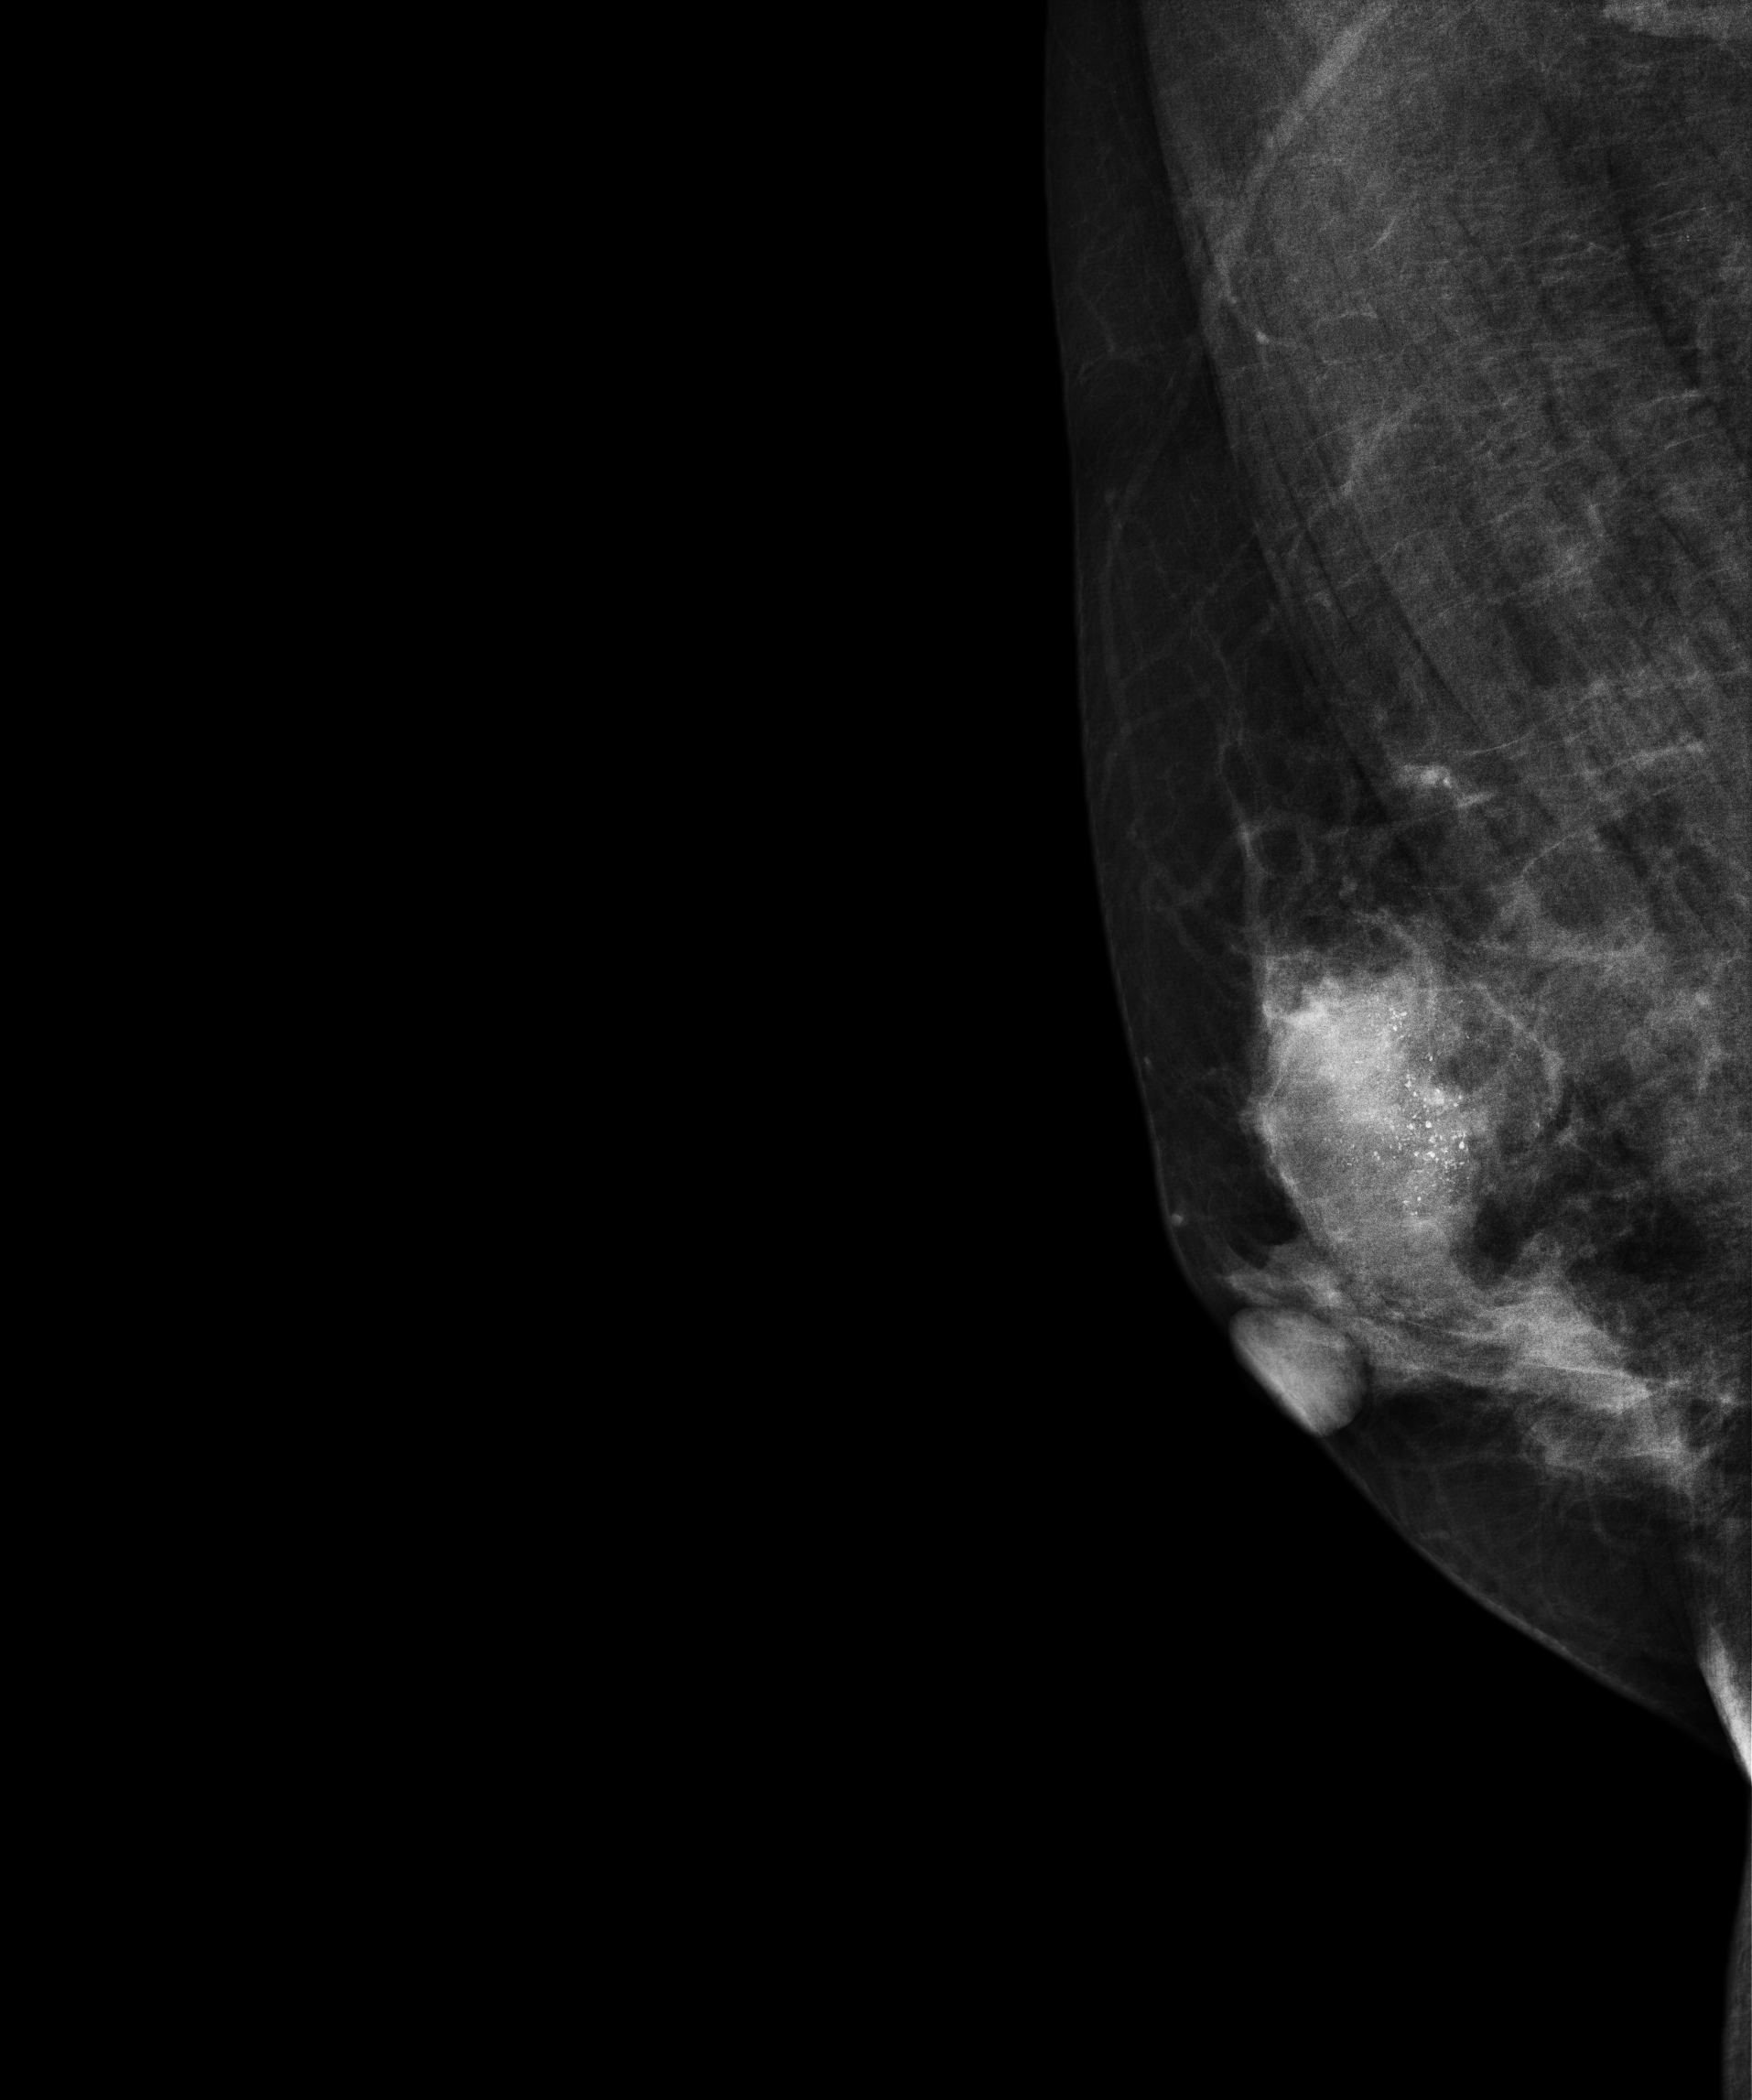
Digital mammography. Right breast, medio-lateral oblique projection. 51 y/o patient.
This breast has a mass and calcifications, histologically confirmed malignant.